Cranio-caudal mammogram of the right breast. 47-year-old patient.
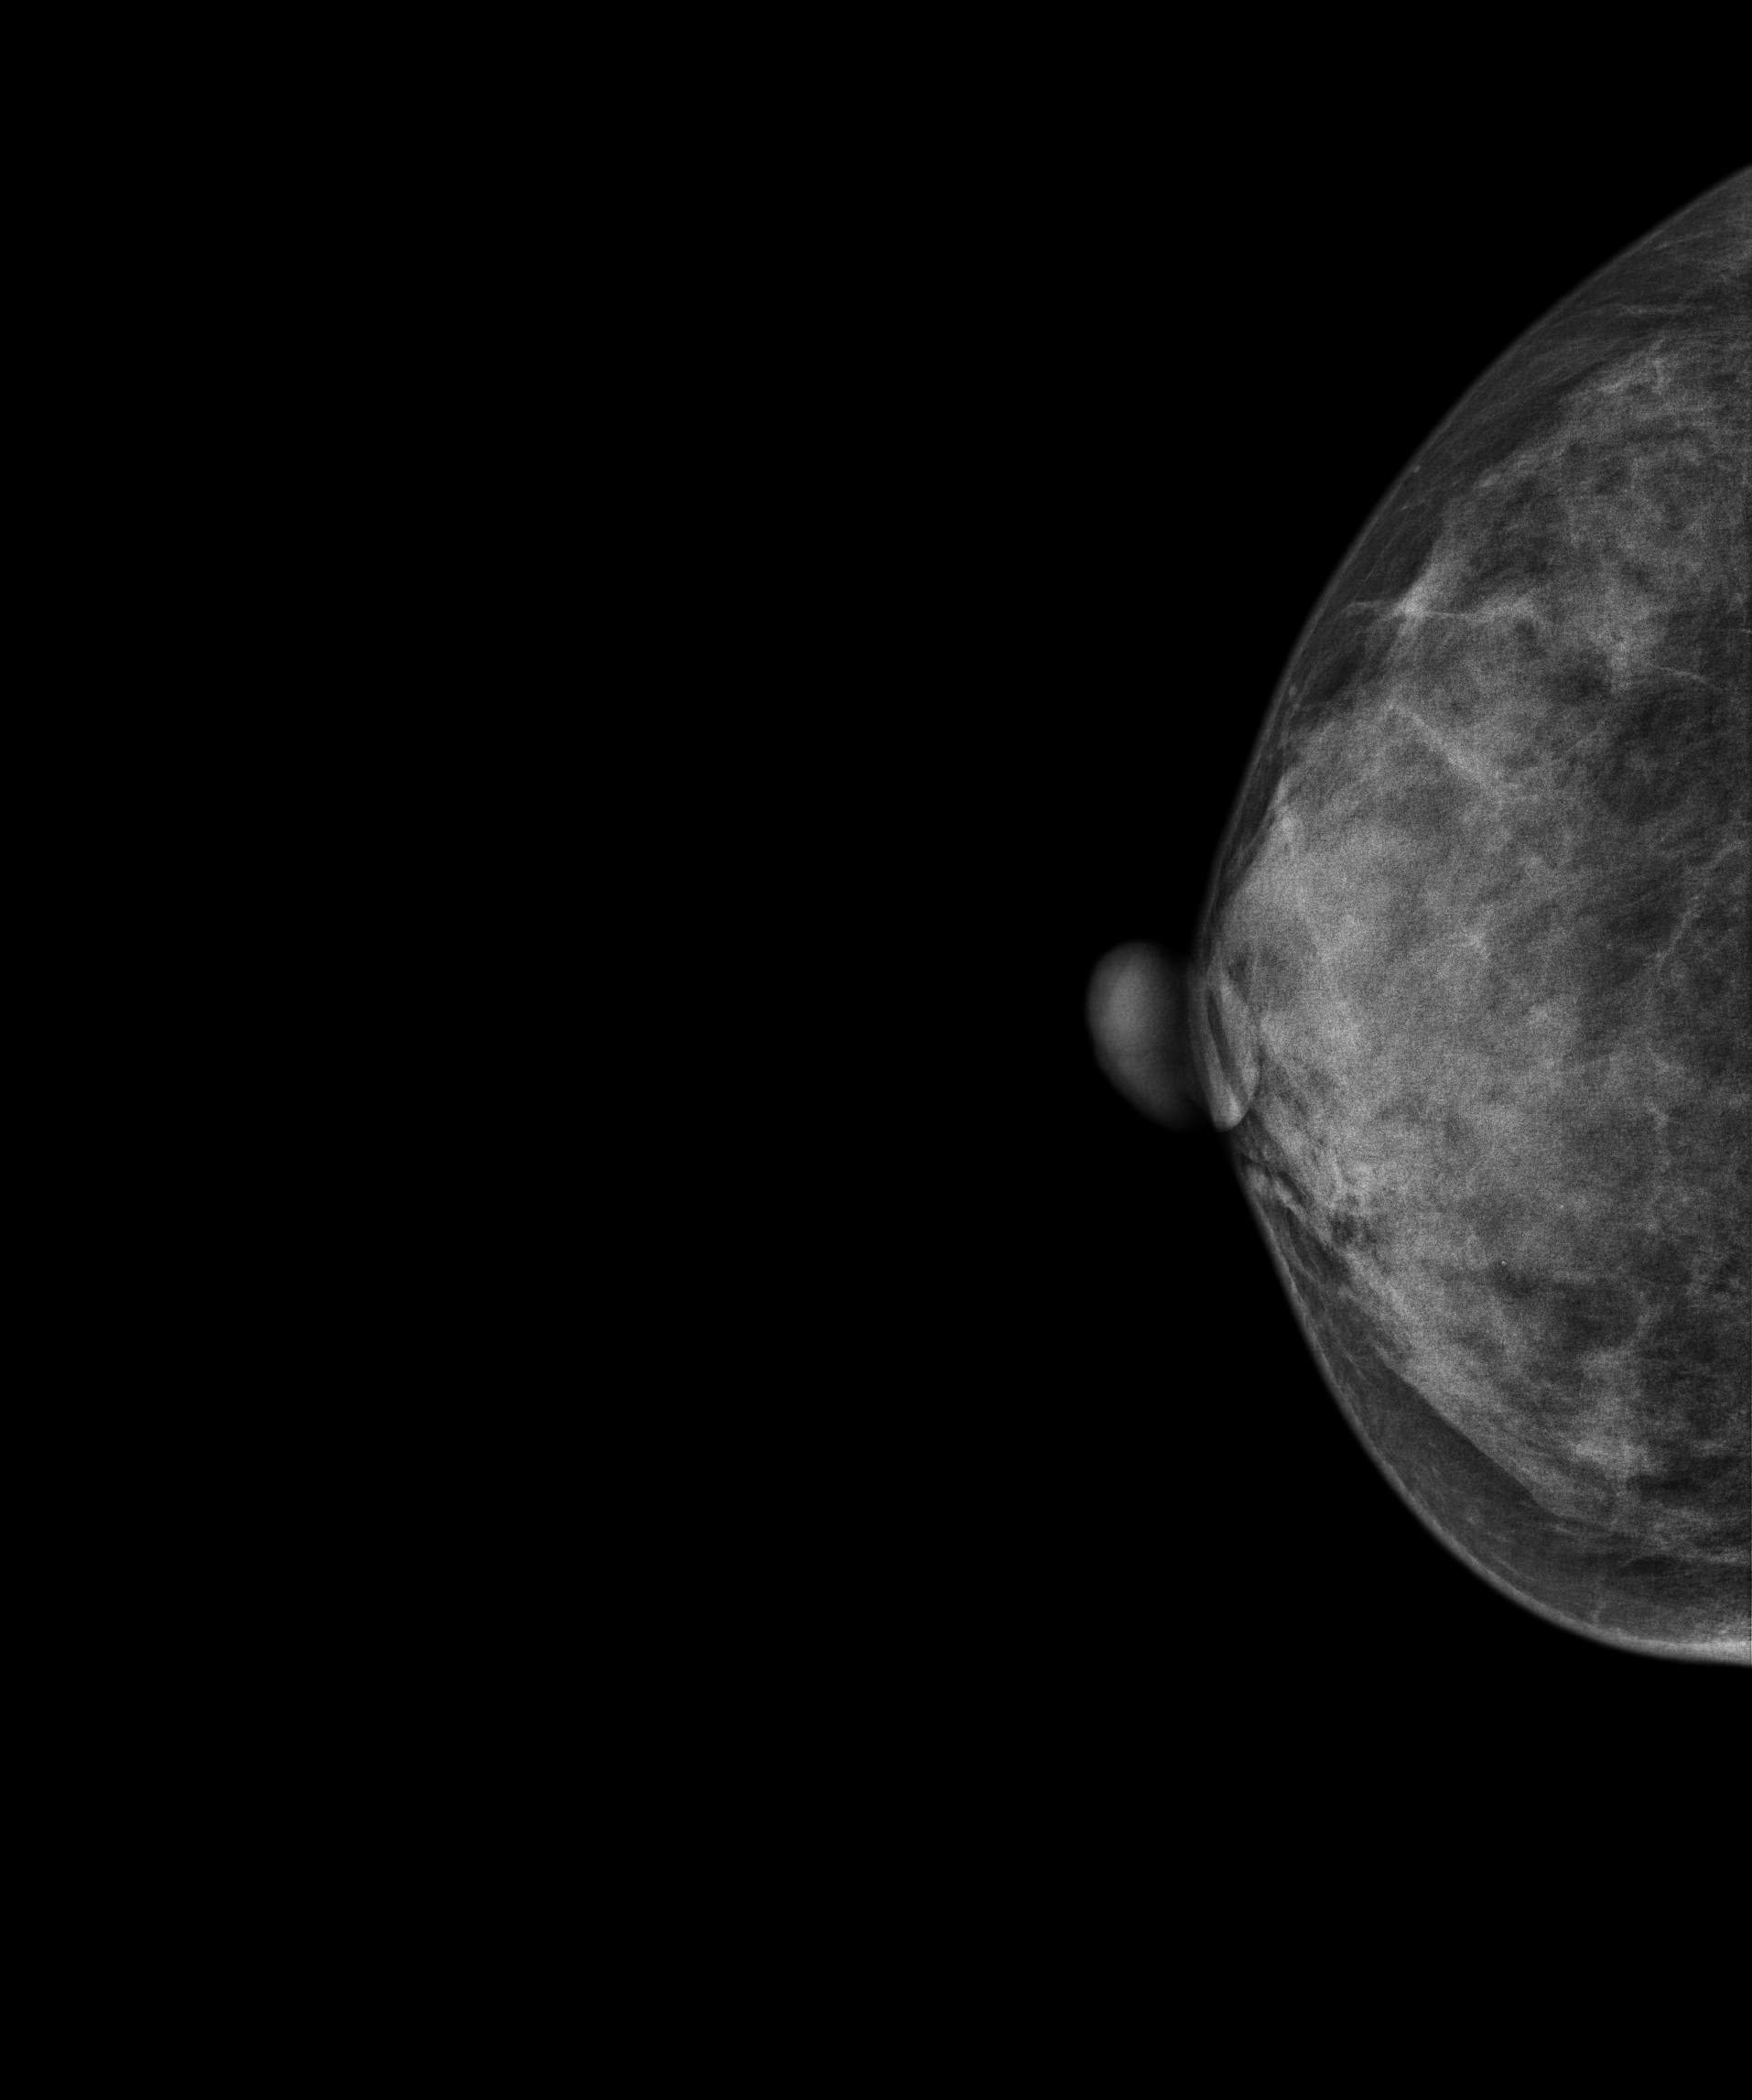
Contralateral breast — no documented abnormality on this side.